Mammogram — left medio-lateral oblique. 51-year-old patient.
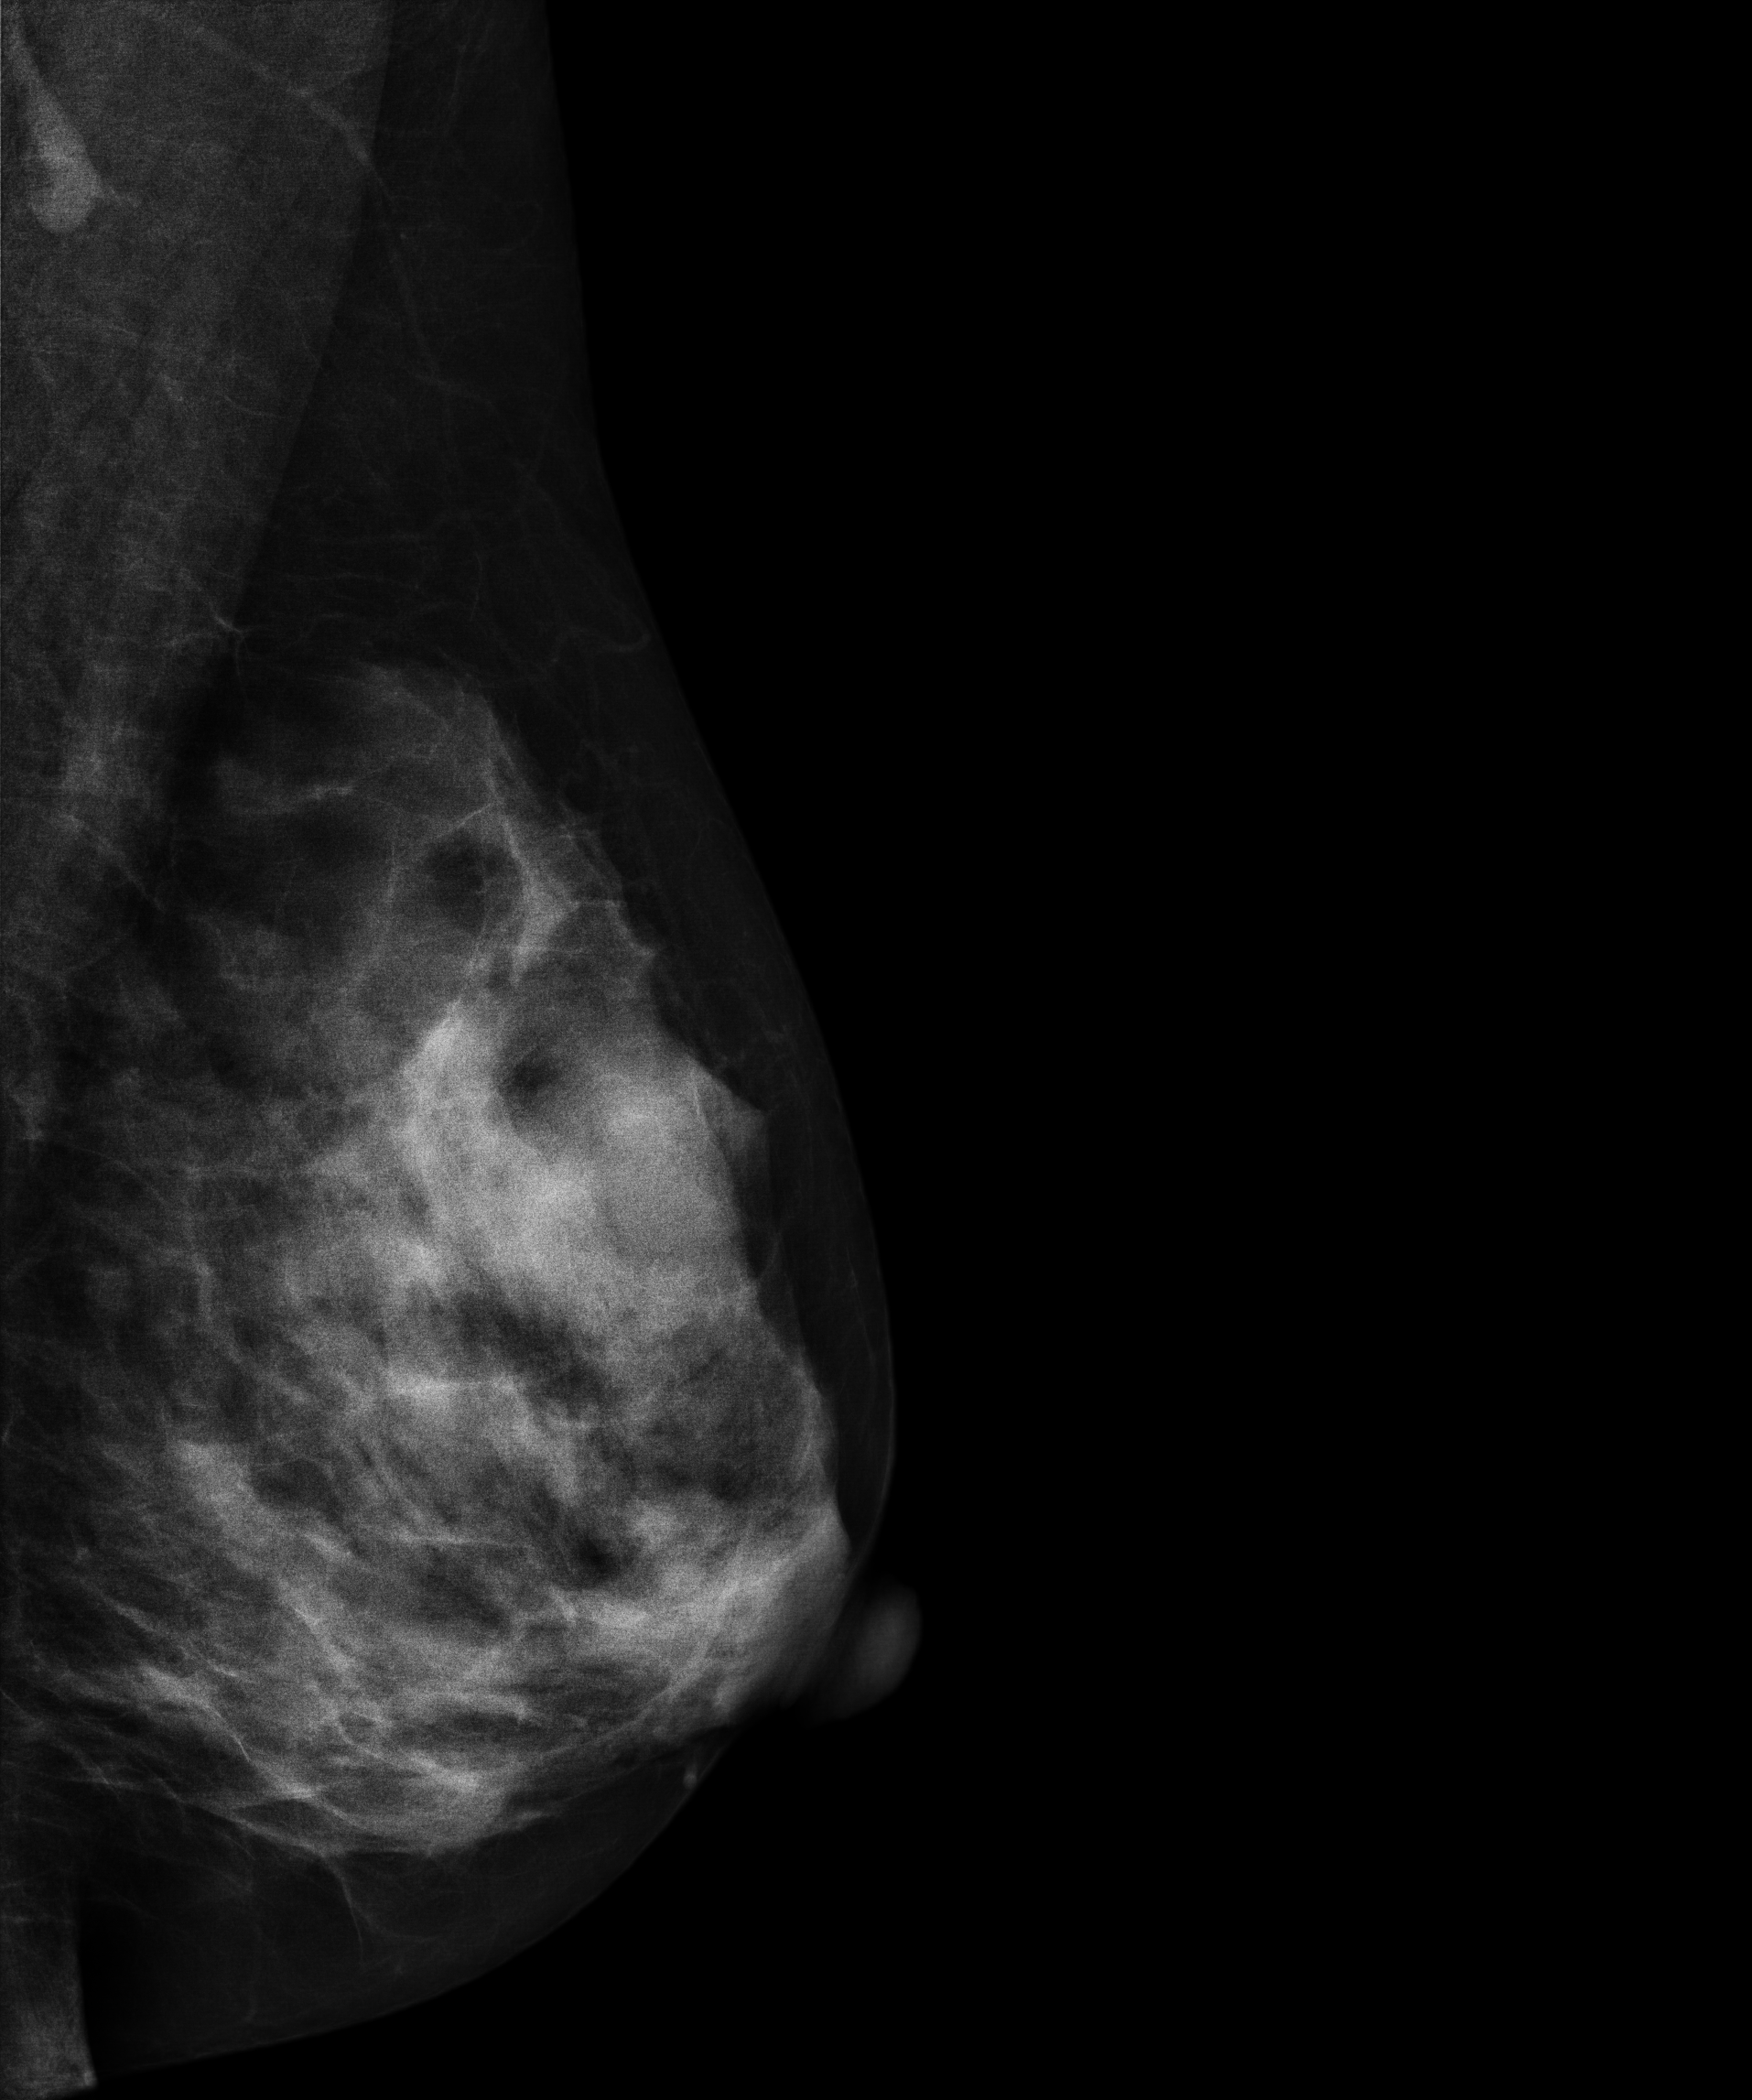
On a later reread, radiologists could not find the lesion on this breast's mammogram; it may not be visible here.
This breast has a mass, histologically confirmed benign.